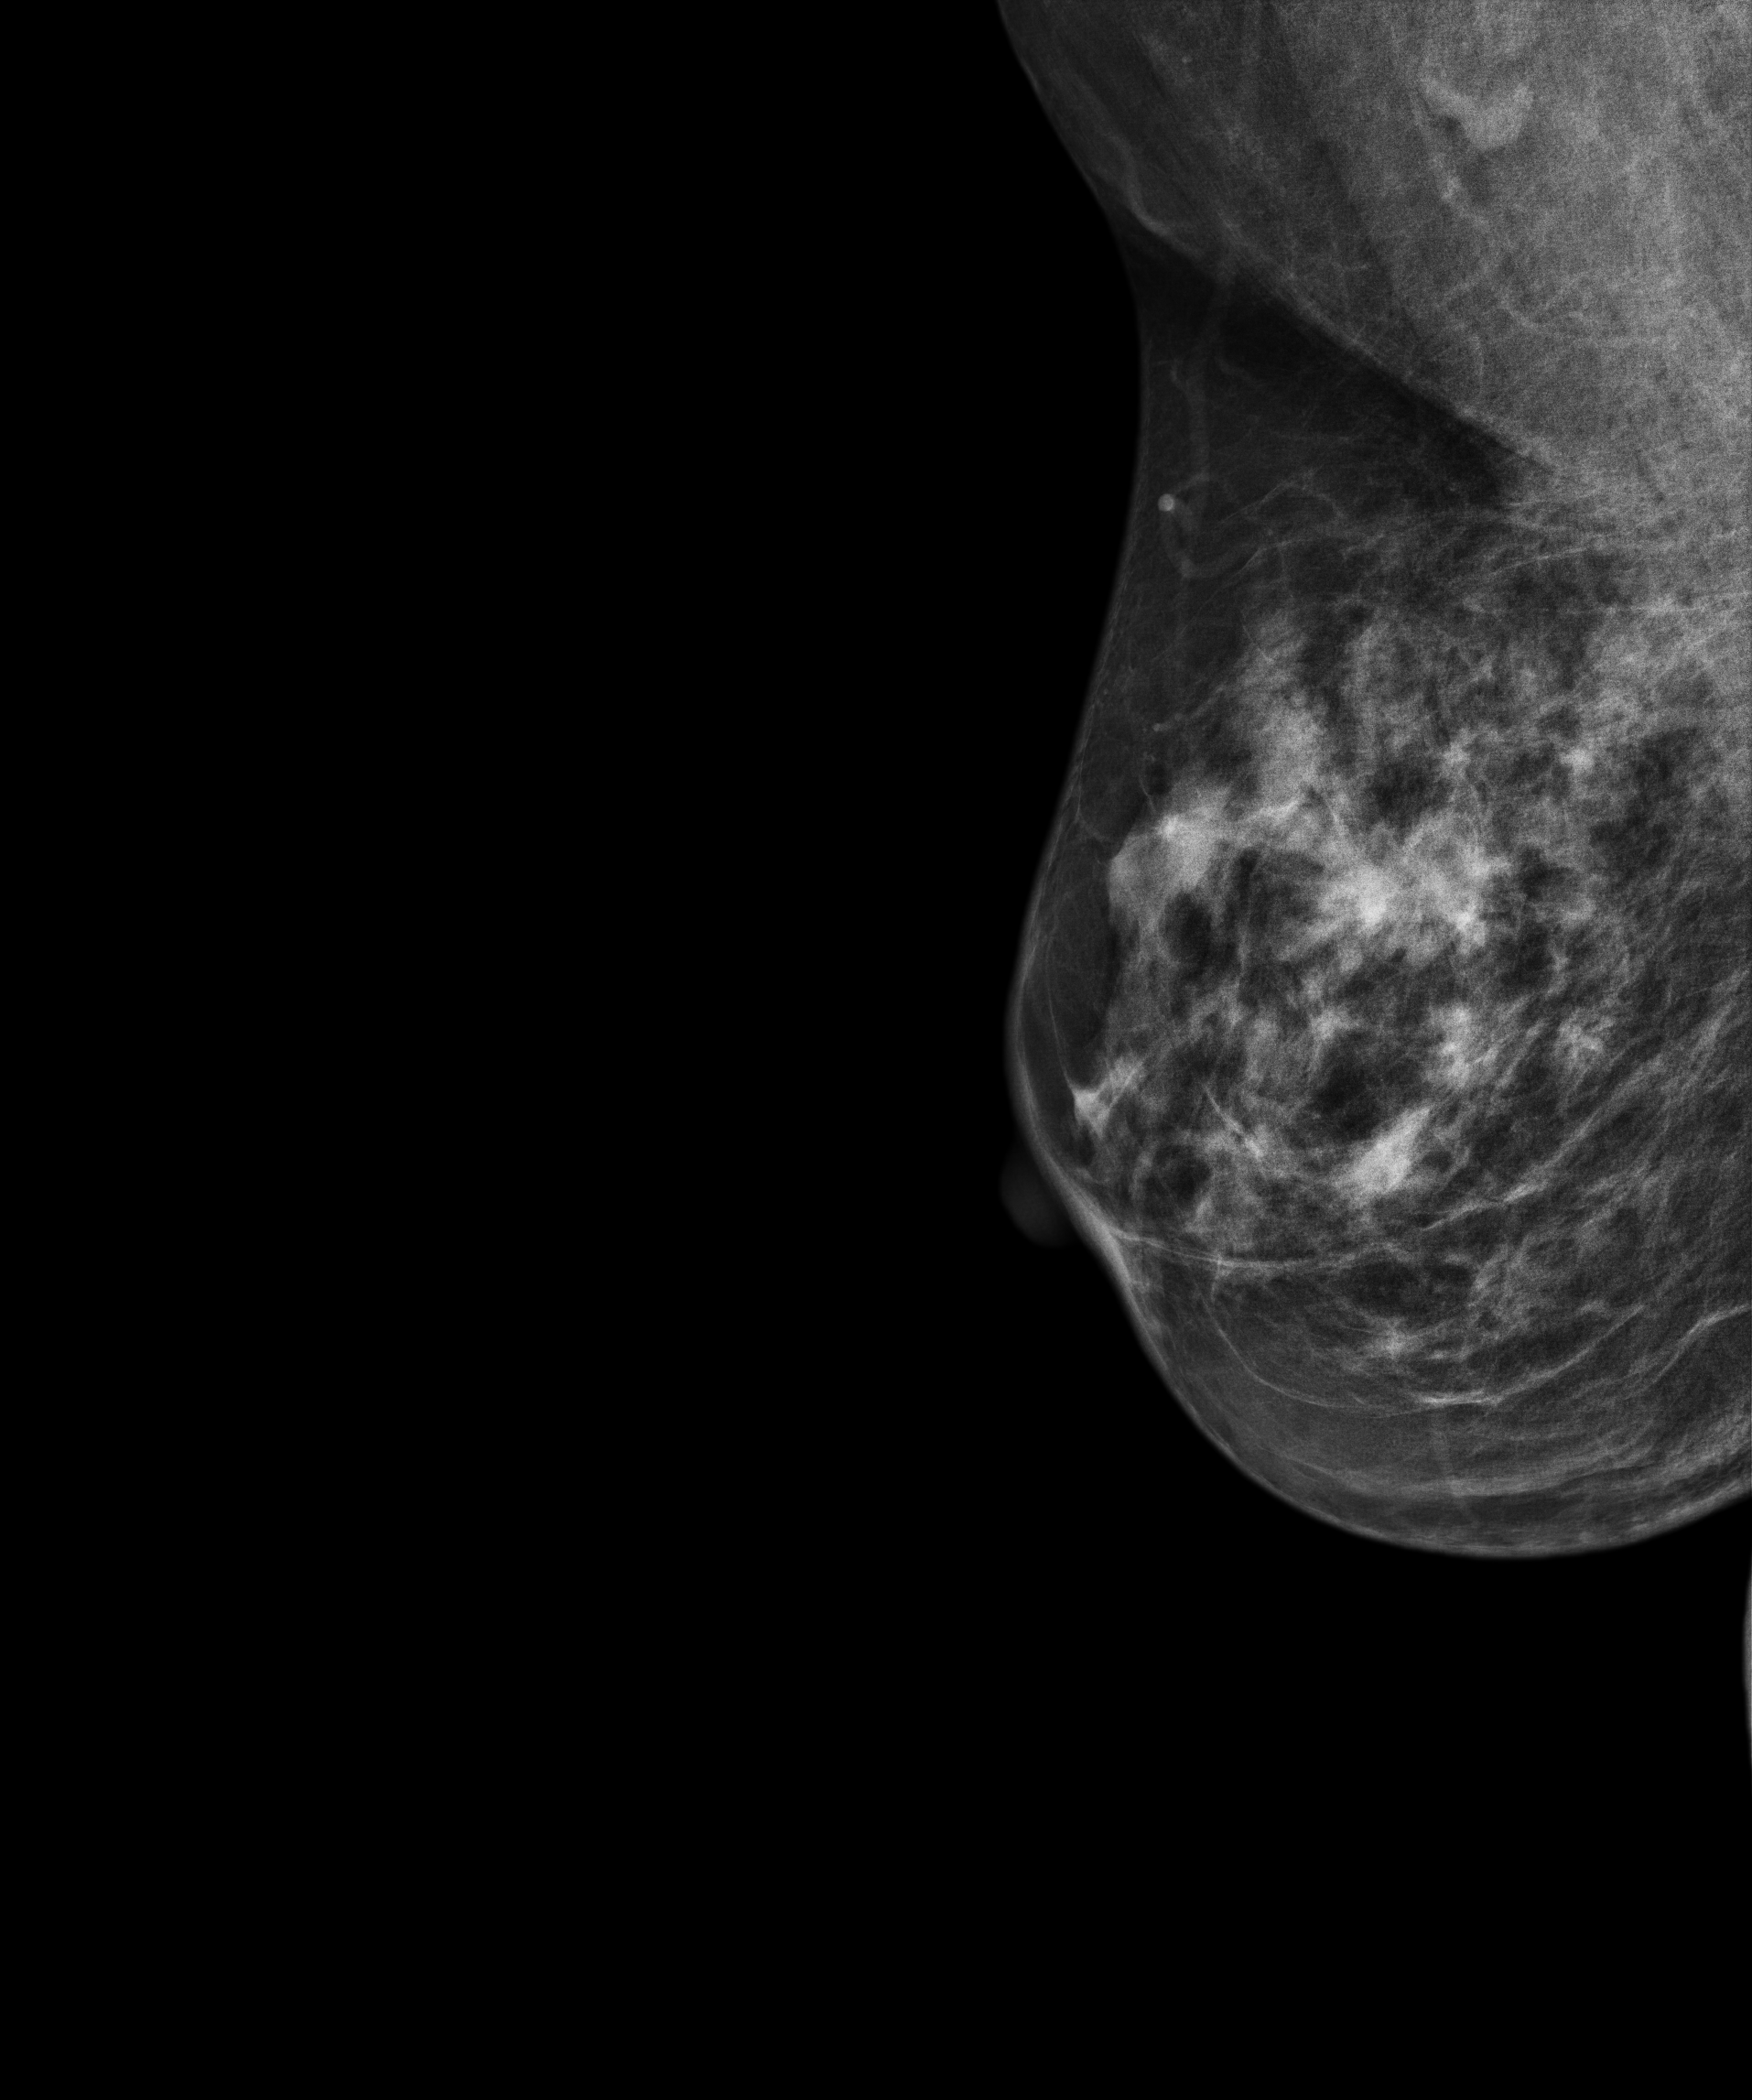
MLO mammogram of the right breast. 63-year-old patient.
This breast has a mass, biopsy-confirmed malignant. Molecular subtype: luminal A.